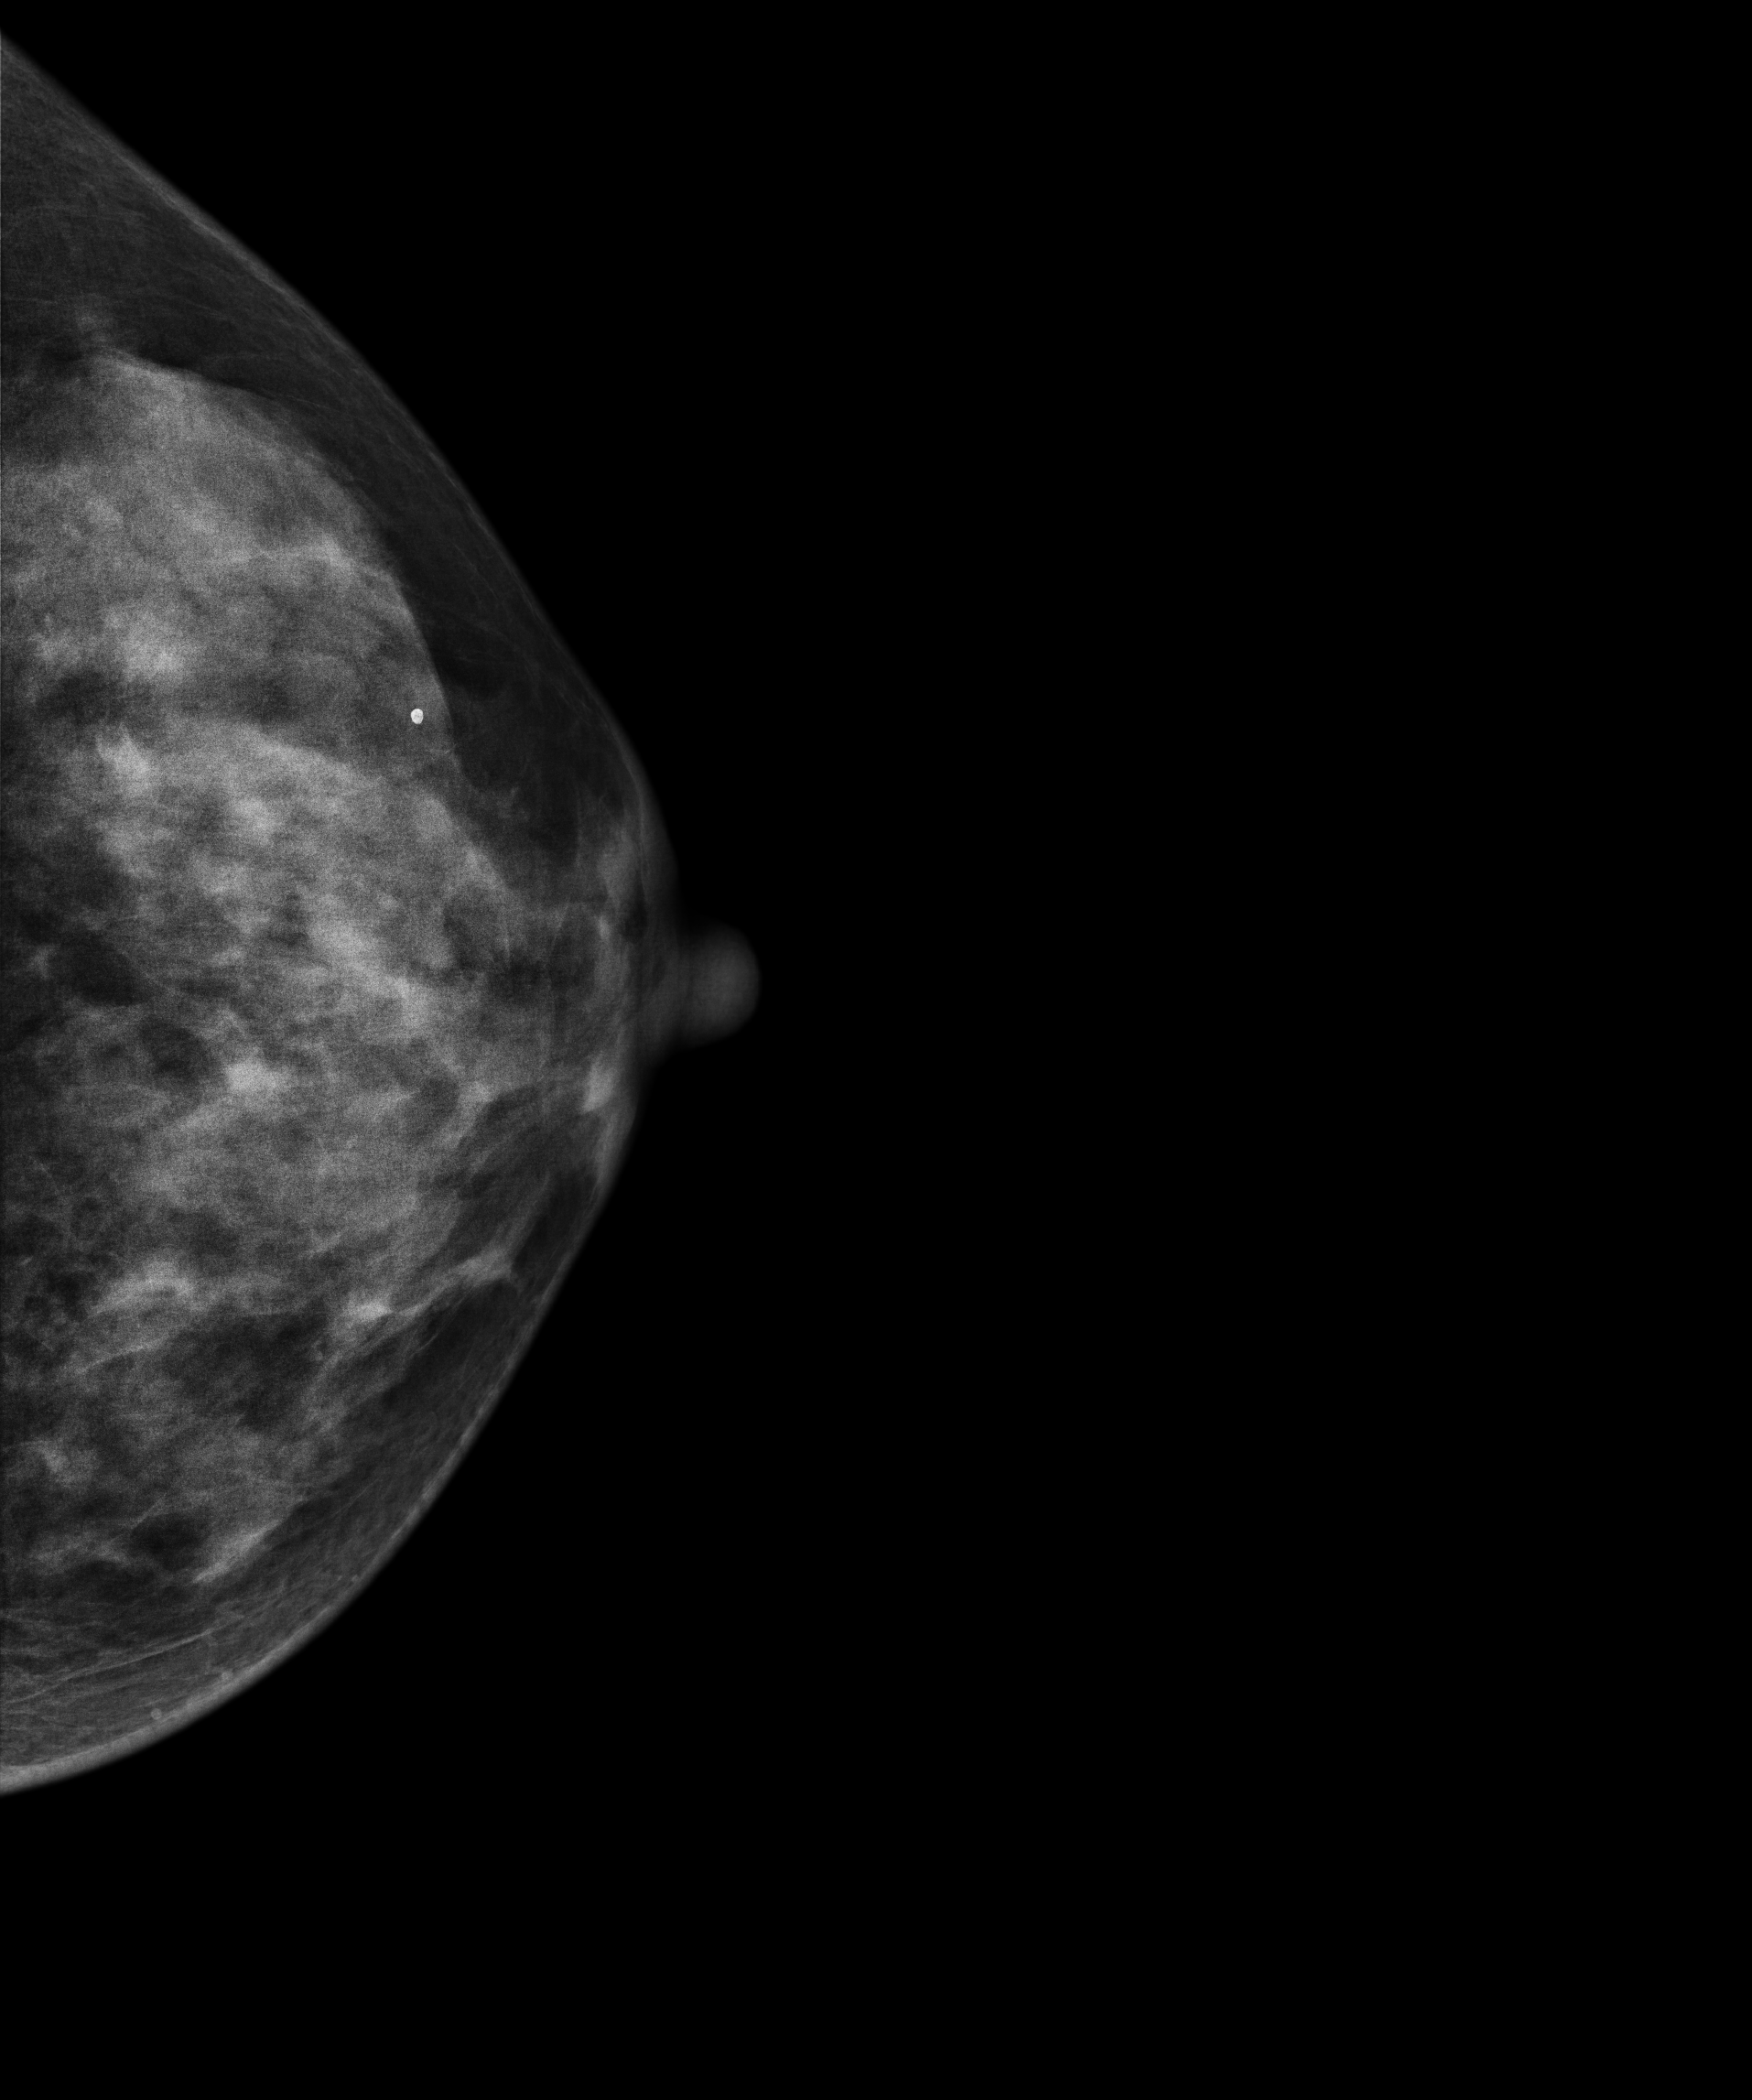
Left-breast mammogram, CC. Patient age 51.
Contralateral breast — no documented abnormality on this side.